Mammogram, right breast, CC view. 44-year-old patient.
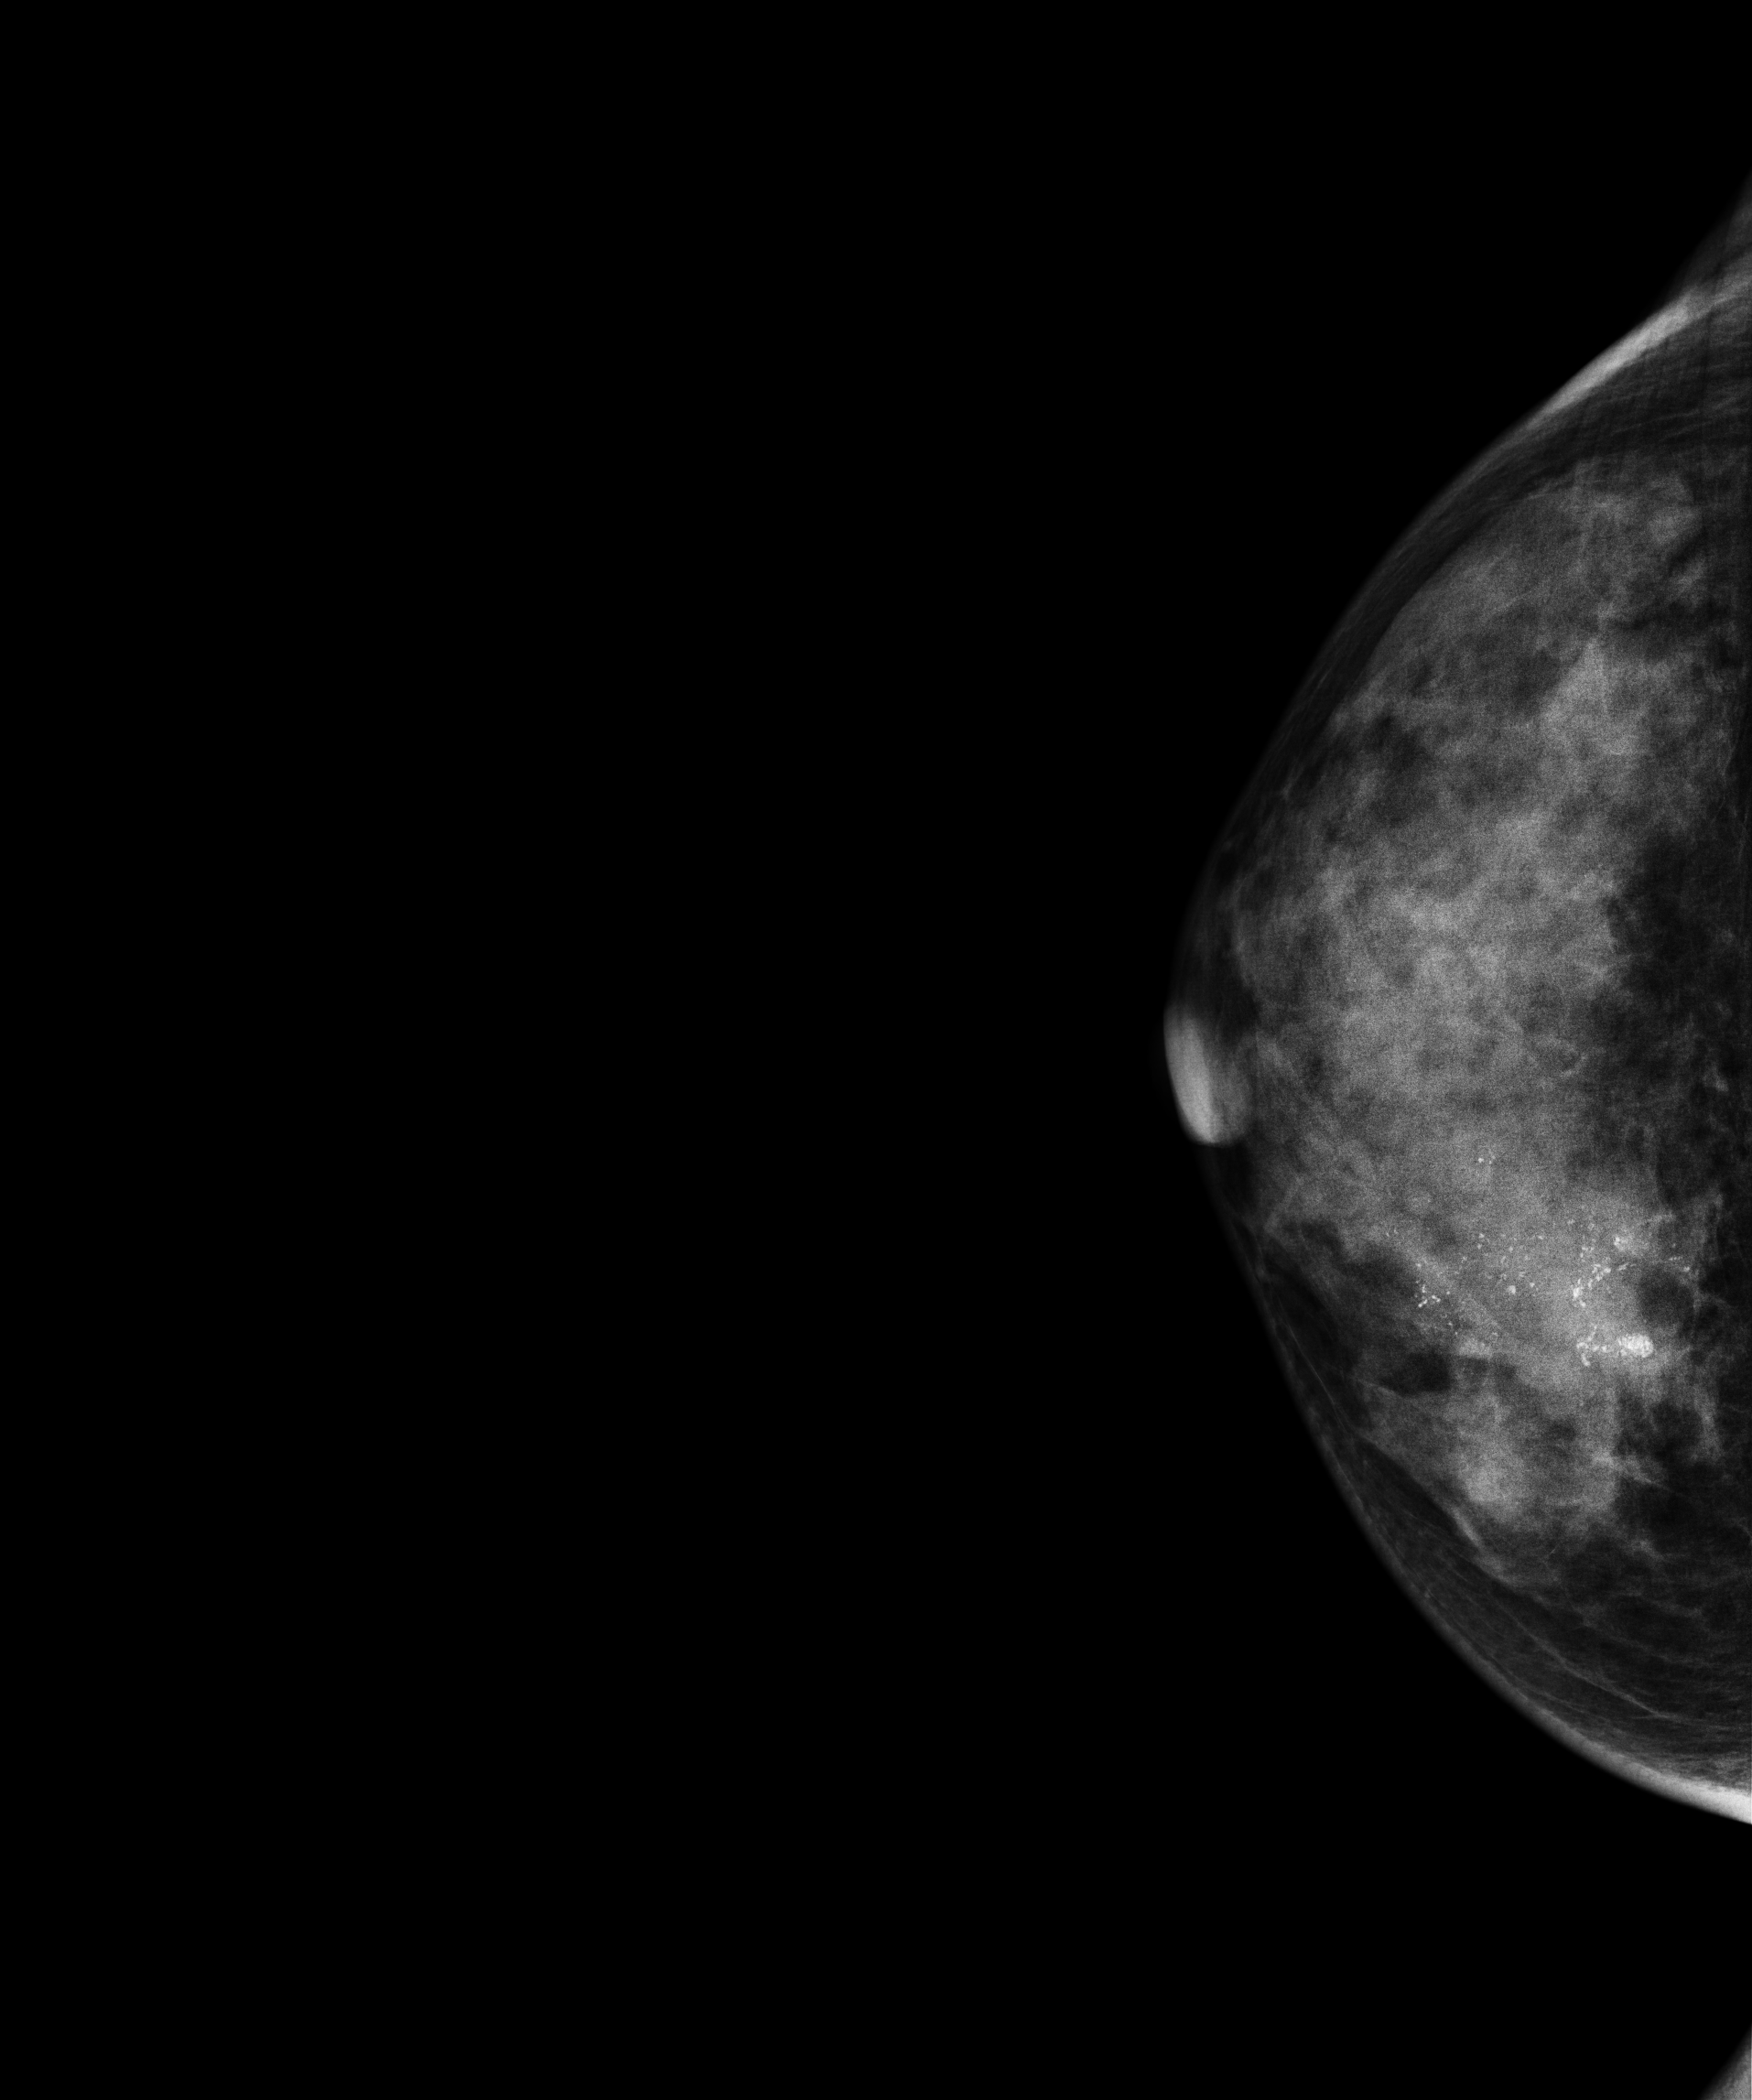
This breast has calcifications, histologically confirmed malignant. Molecular subtype: luminal B.